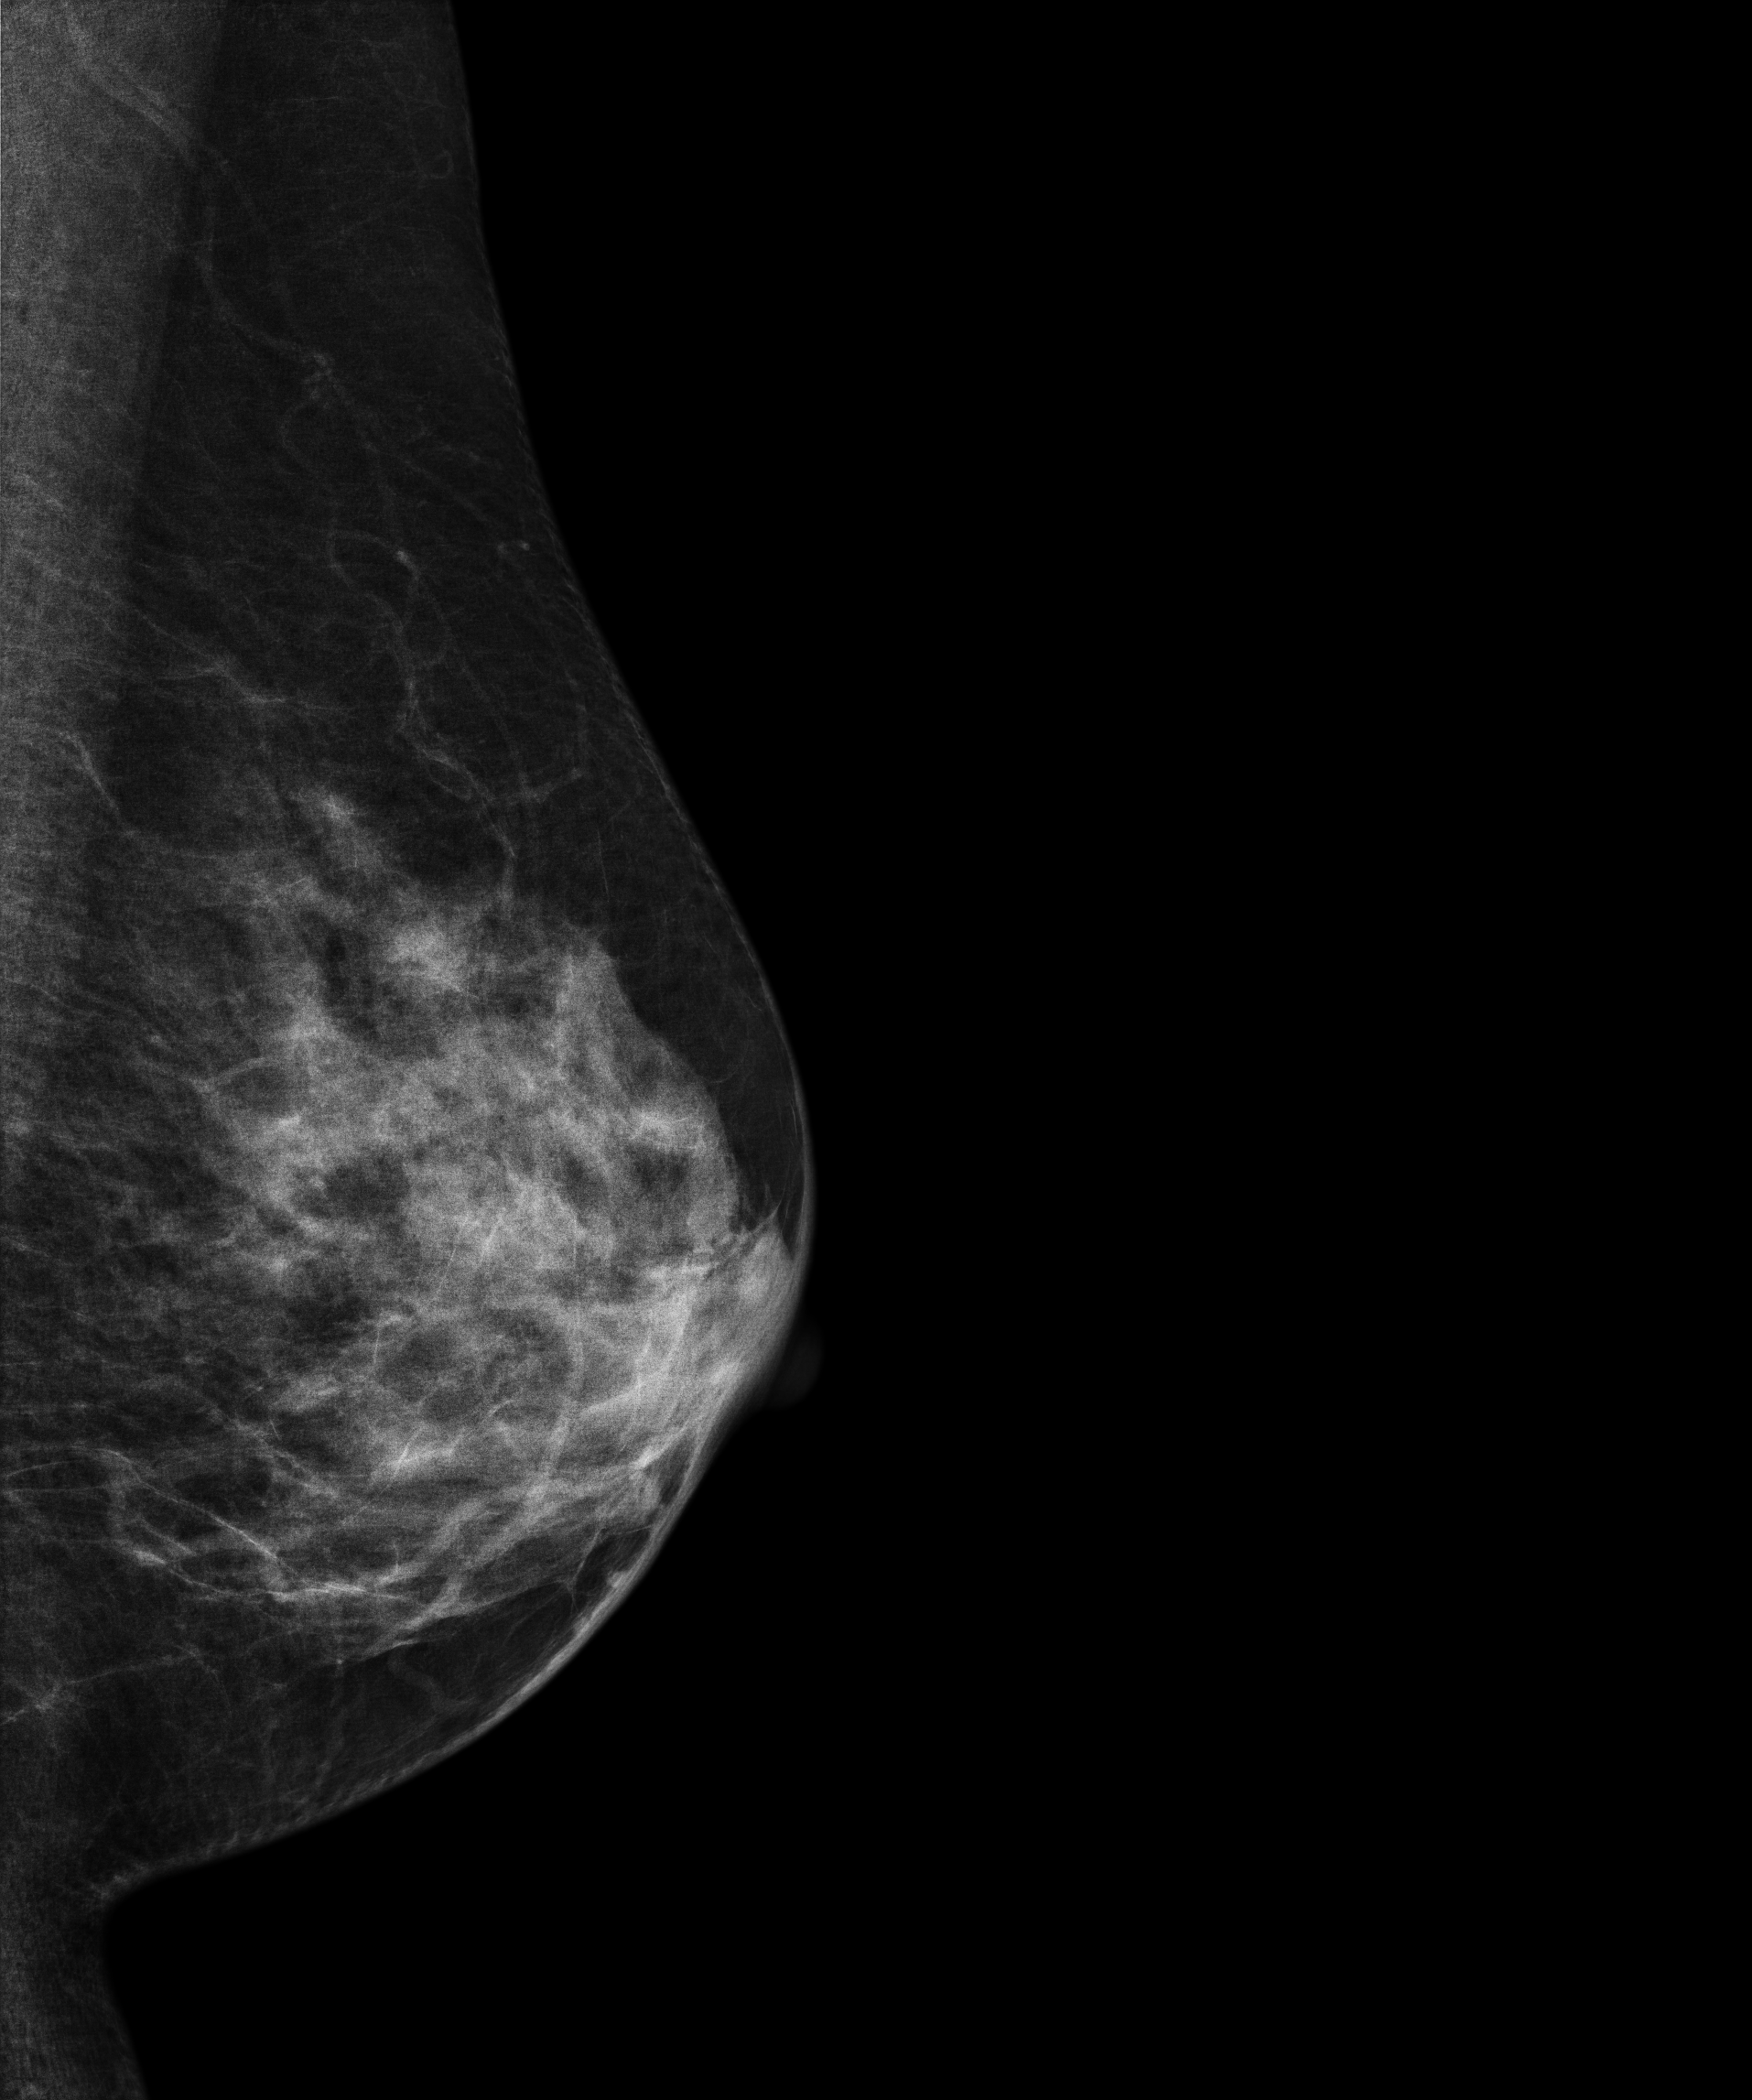
Mammogram, left breast, MLO view. Patient age 57.
Contralateral breast — no documented abnormality on this side.